Mammogram — right medio-lateral oblique. 27 y/o patient.
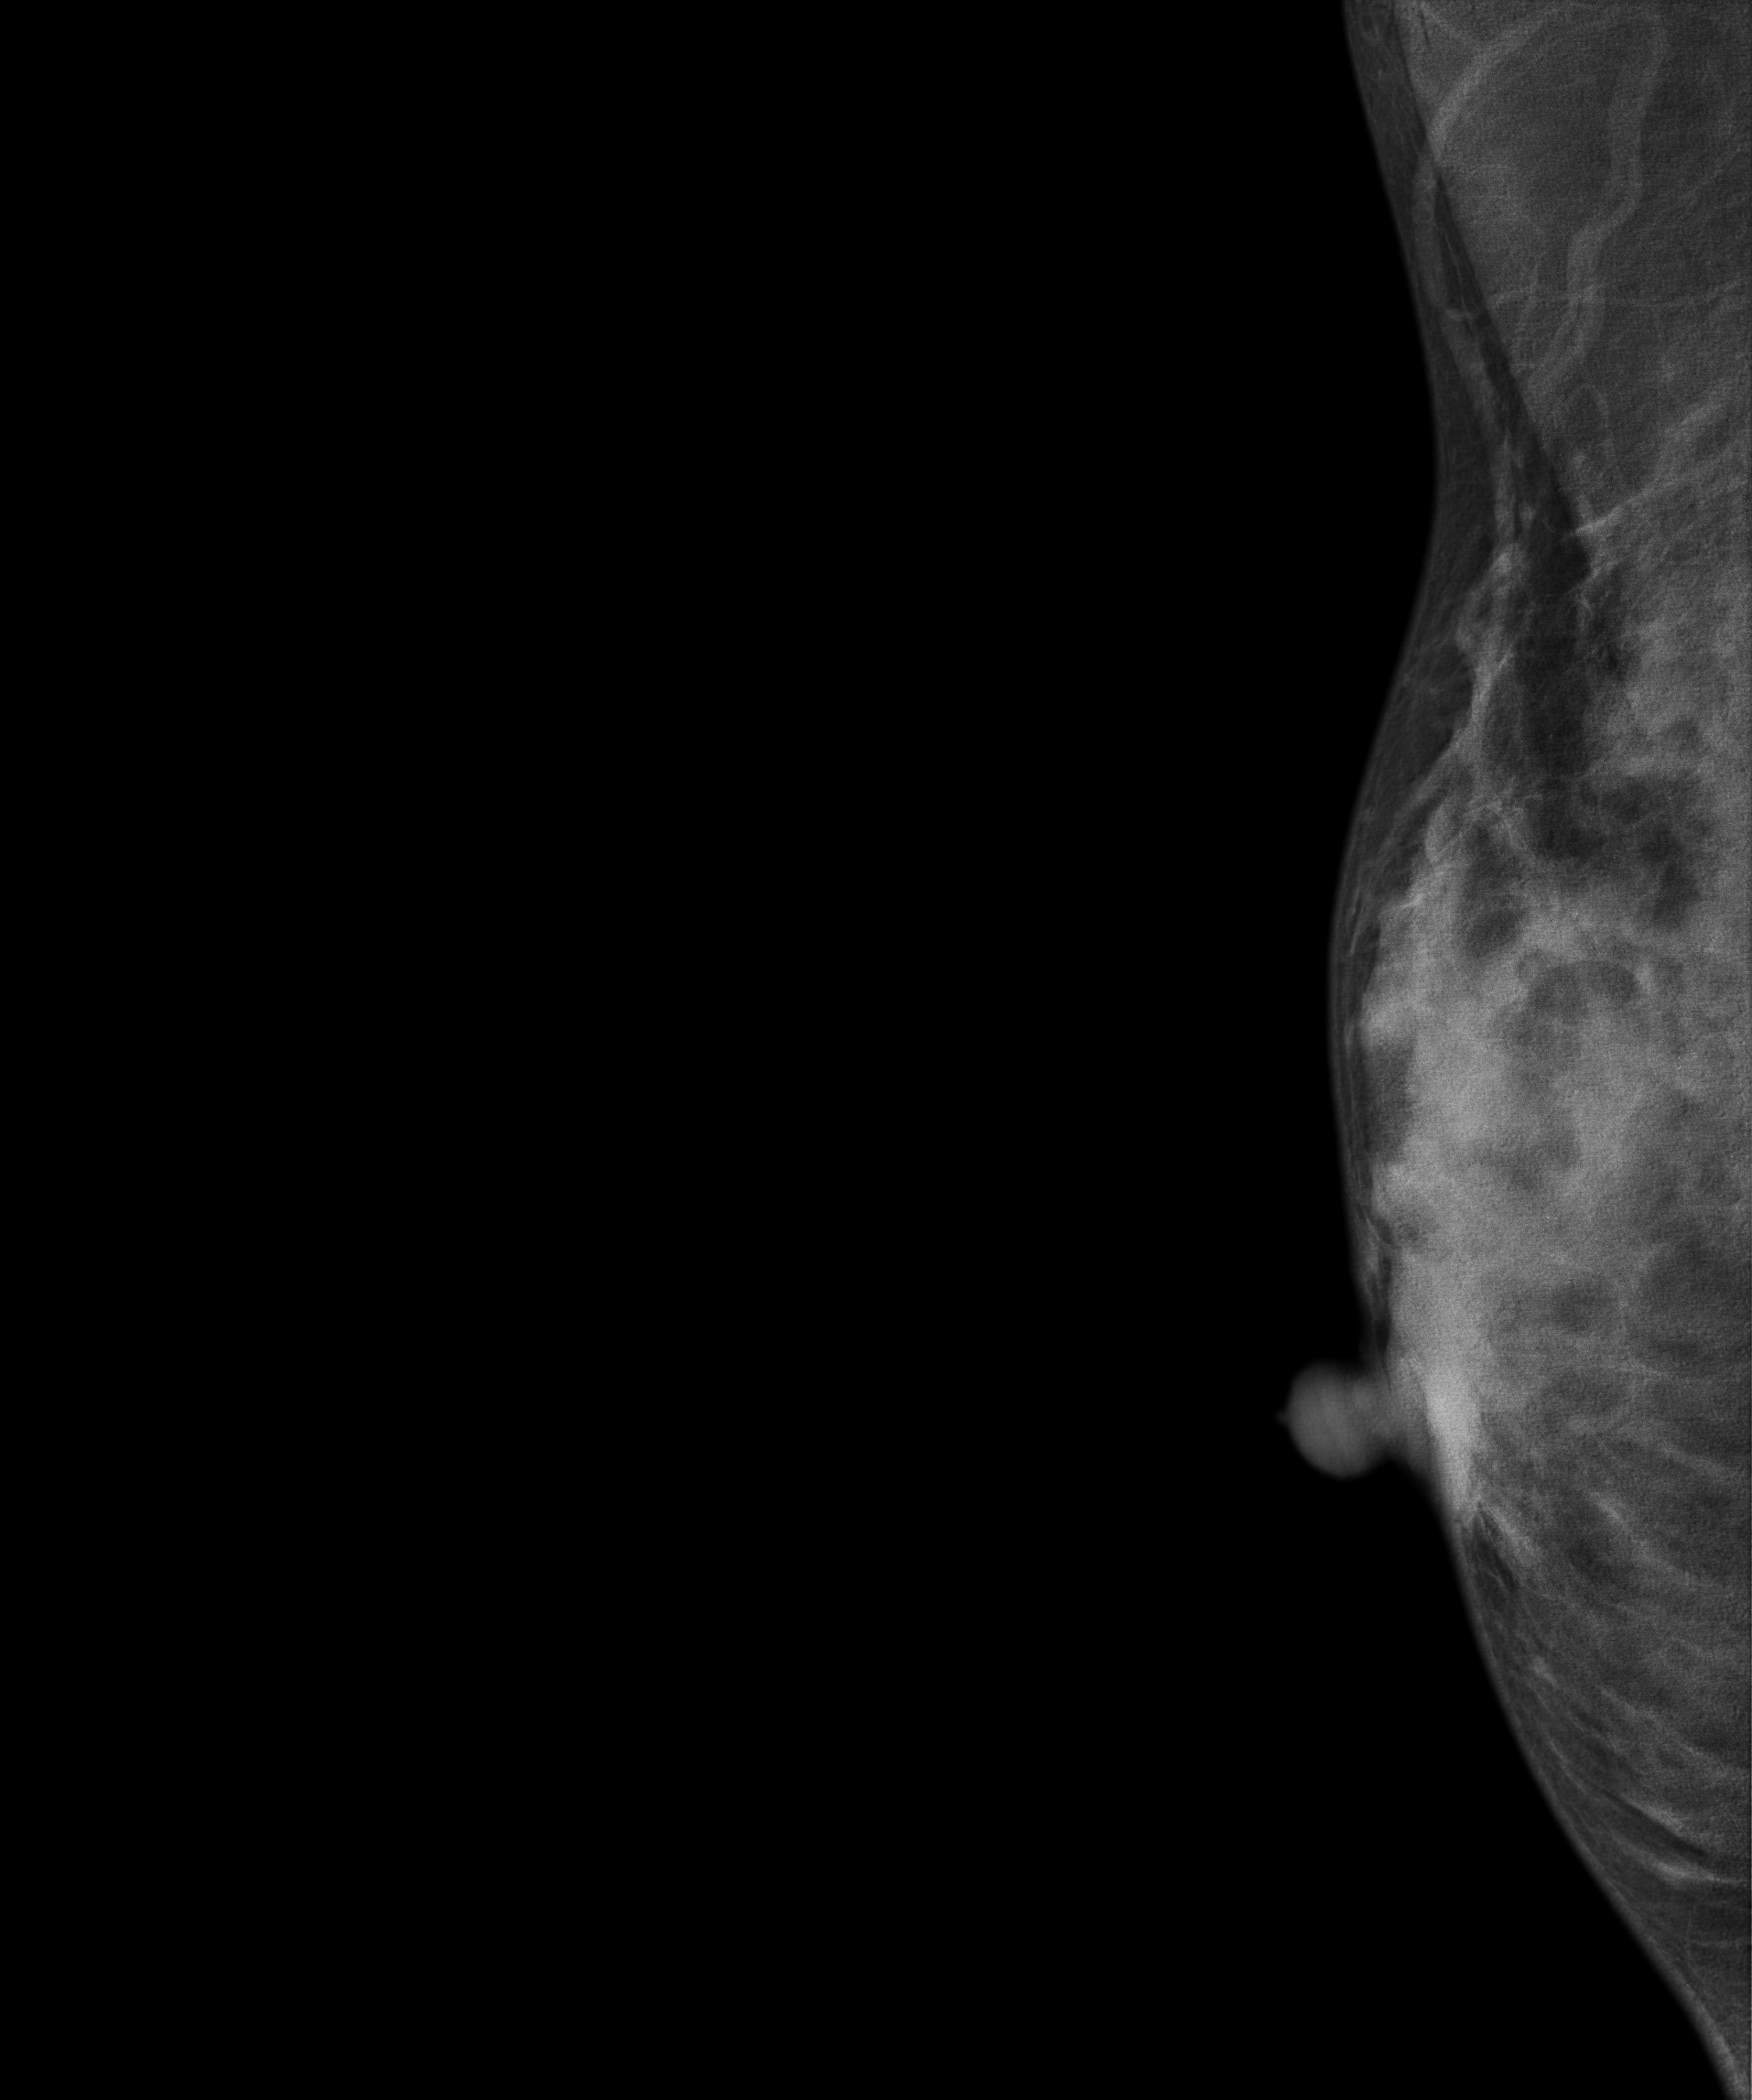
This breast has a mass, biopsy-proven malignant.